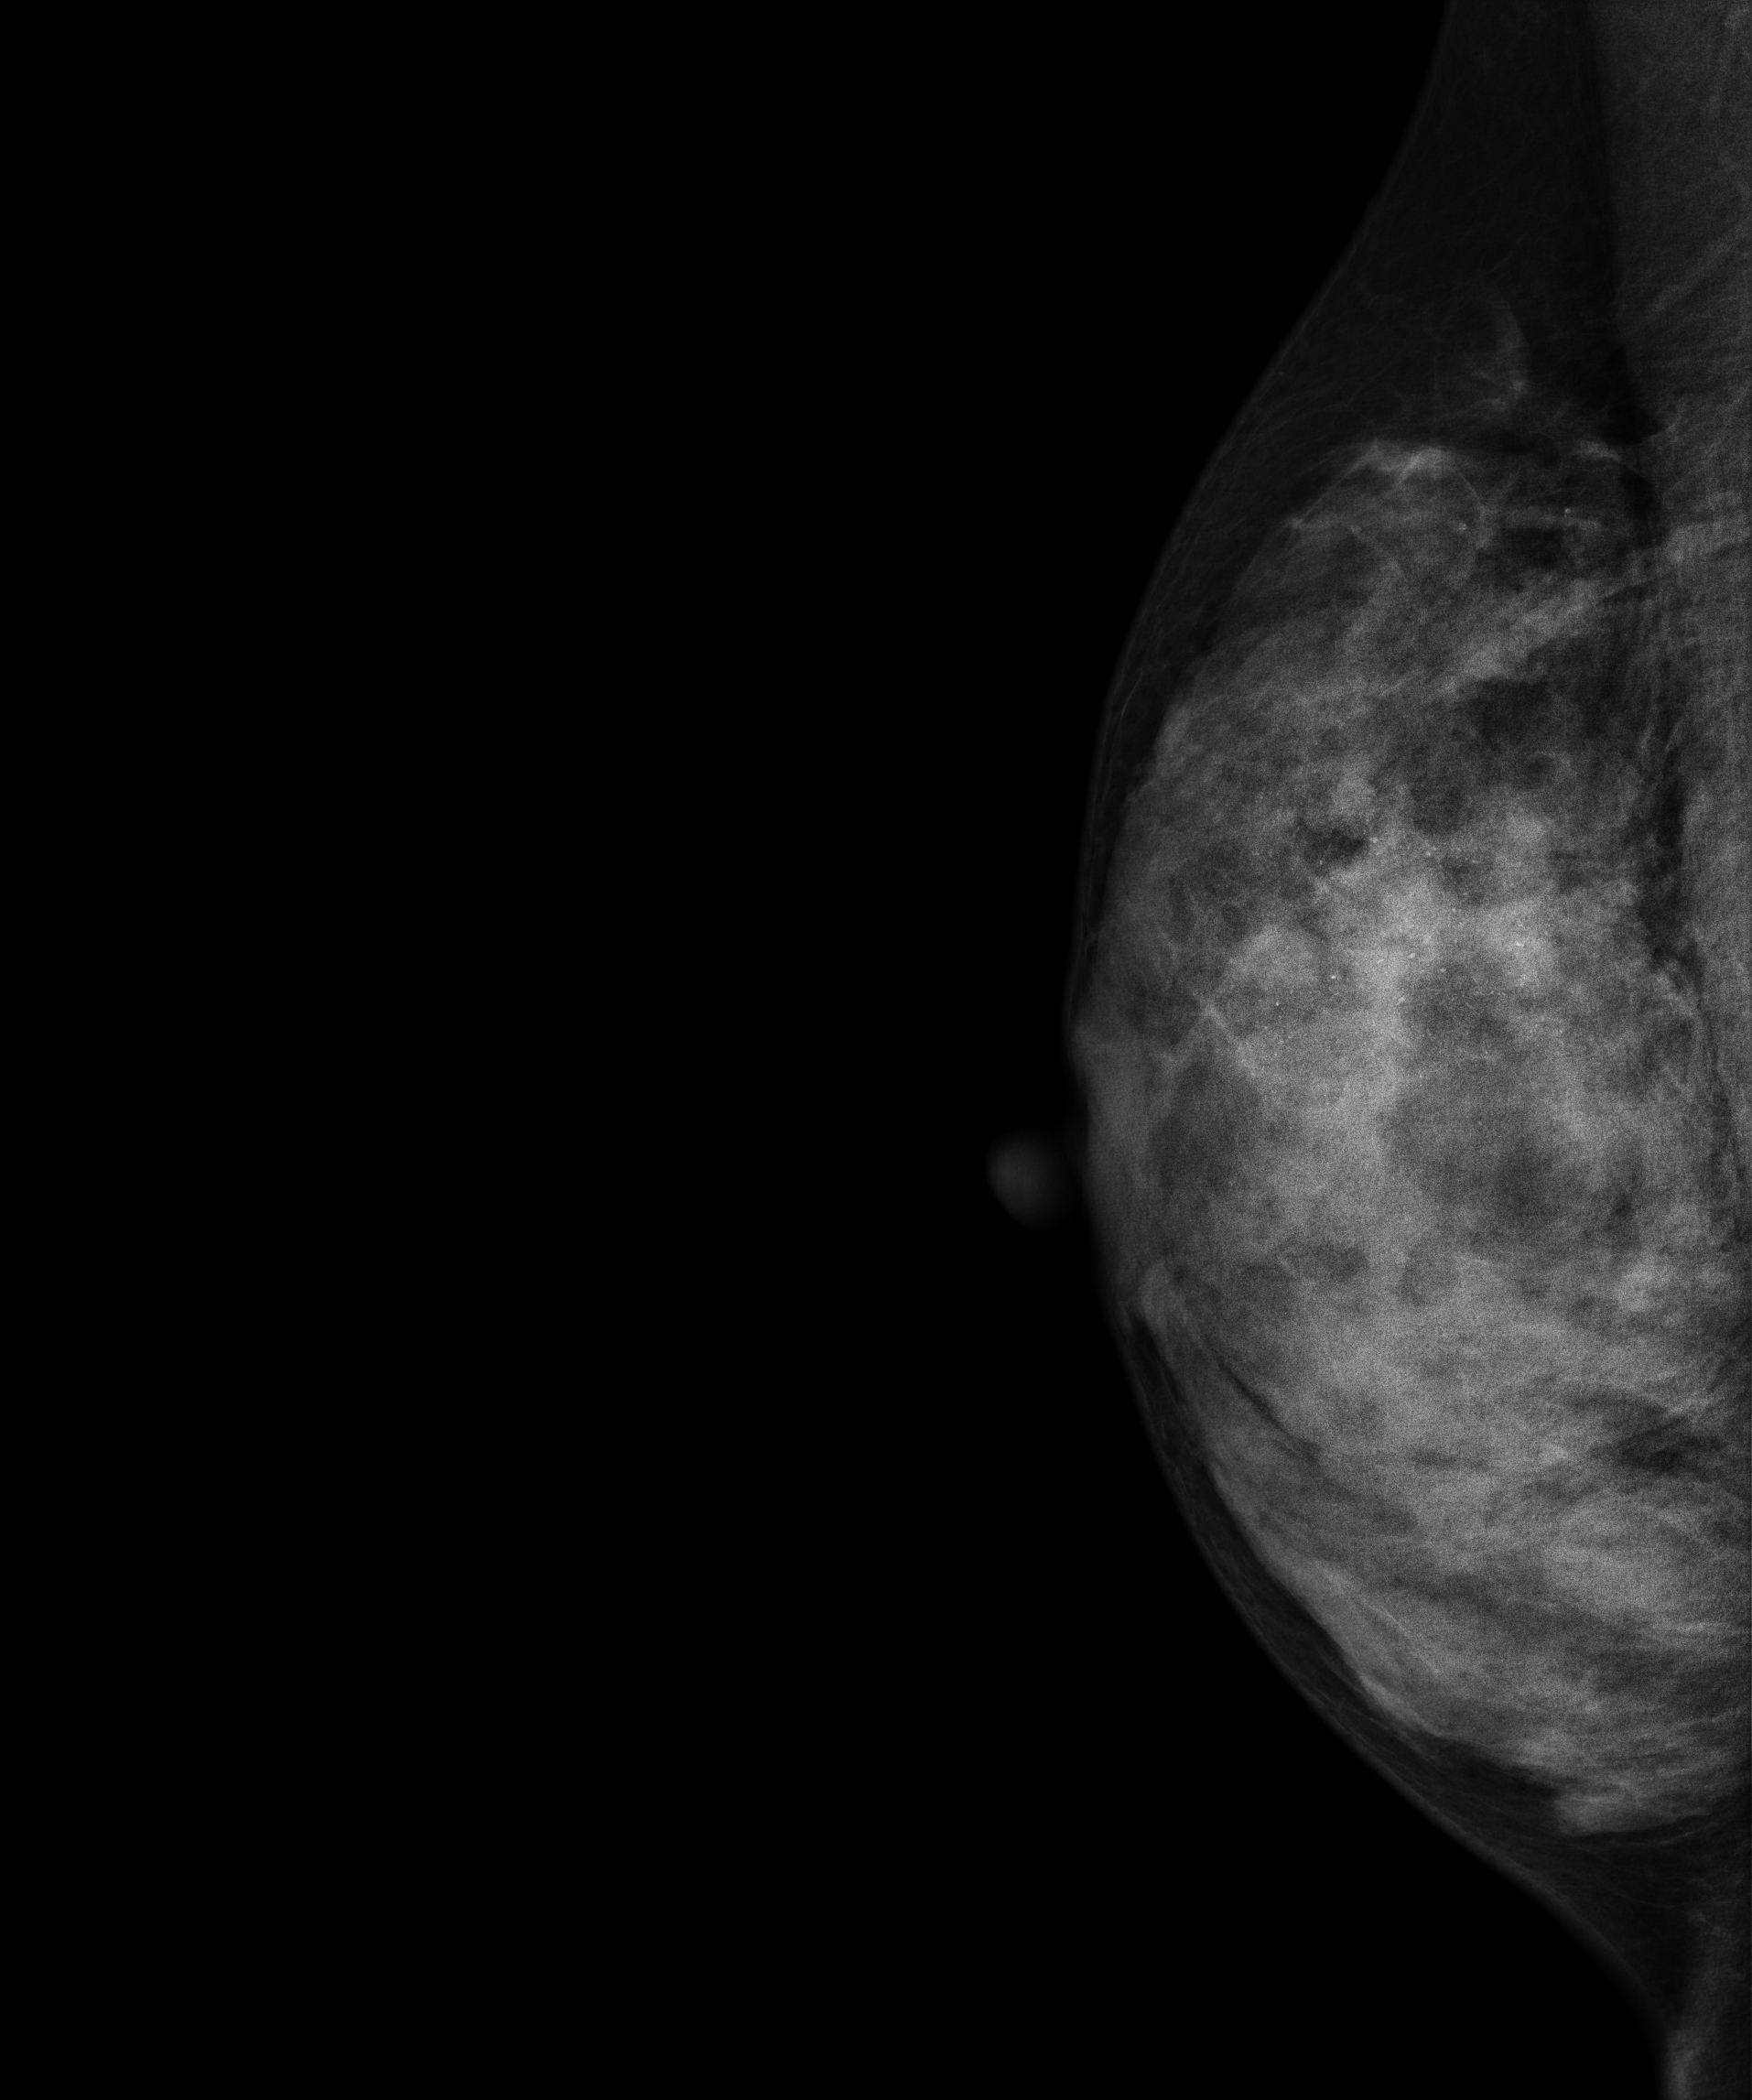
Mammogram — right MLO. Patient age 33.
This breast has calcifications, biopsy-proven malignant. Molecular subtype: luminal B.